Left-breast mammogram, CC. 51-year-old patient.
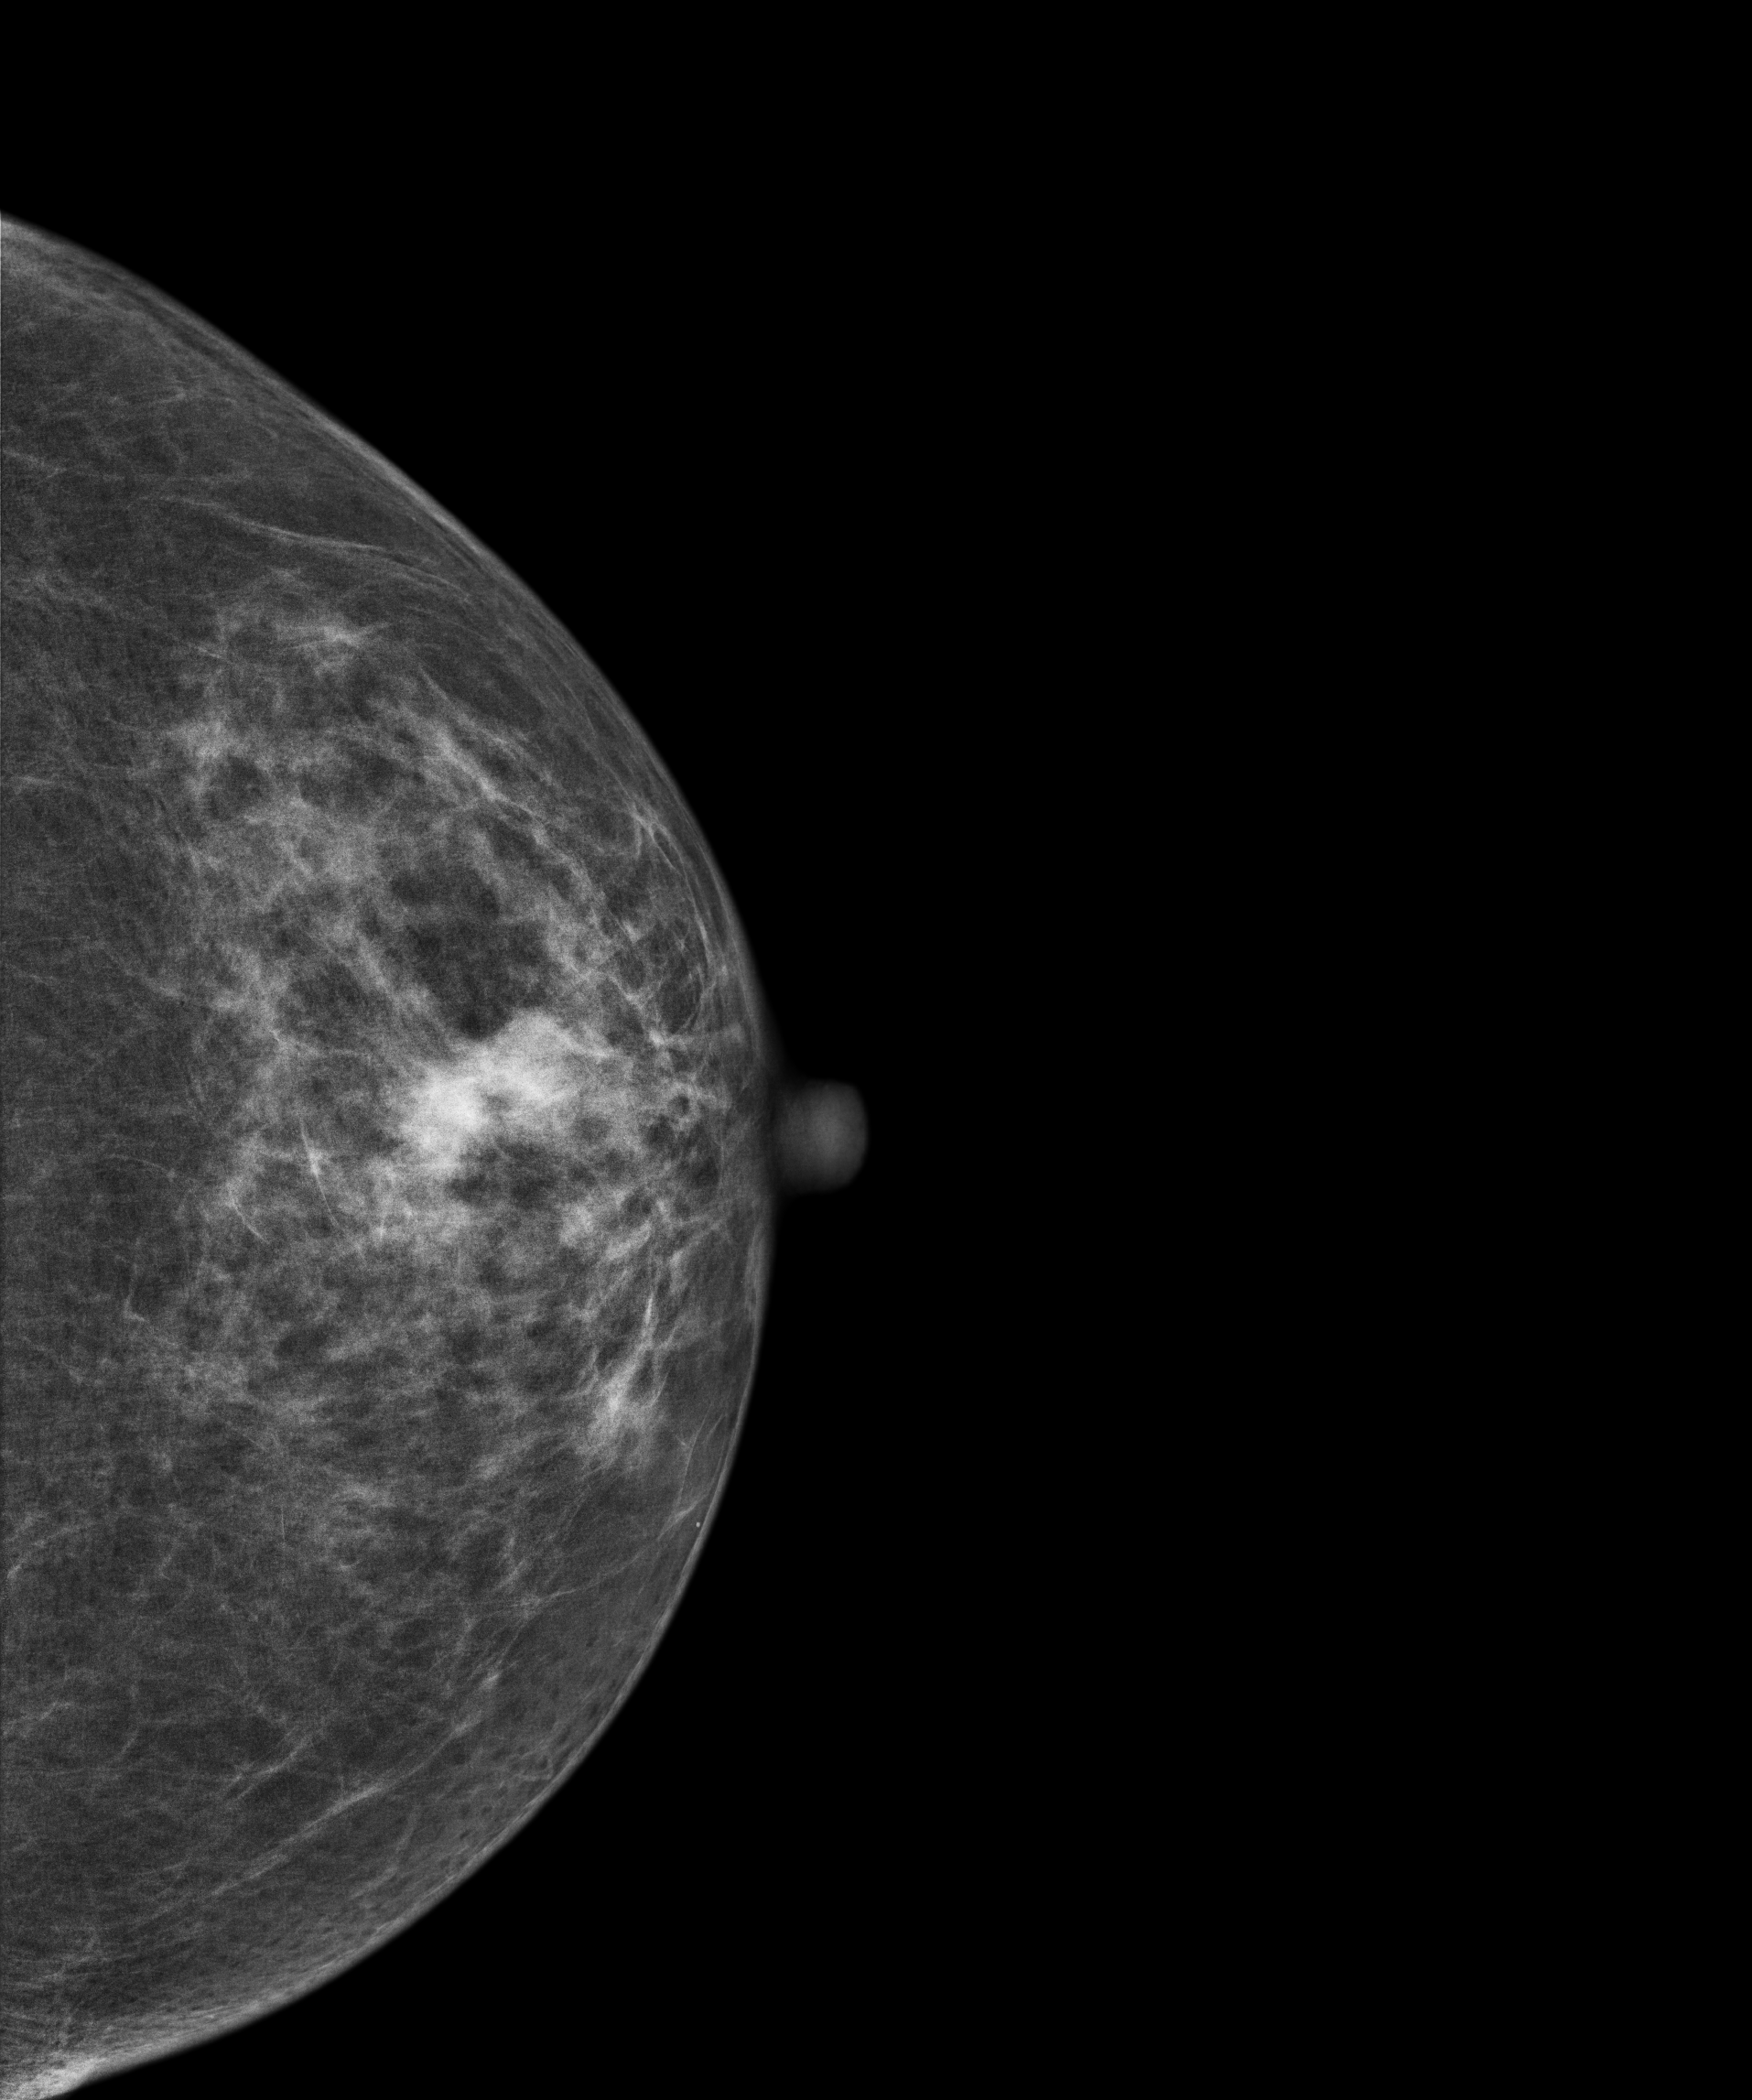
This breast has a mass, pathology-confirmed malignant. Molecular subtype: luminal A.